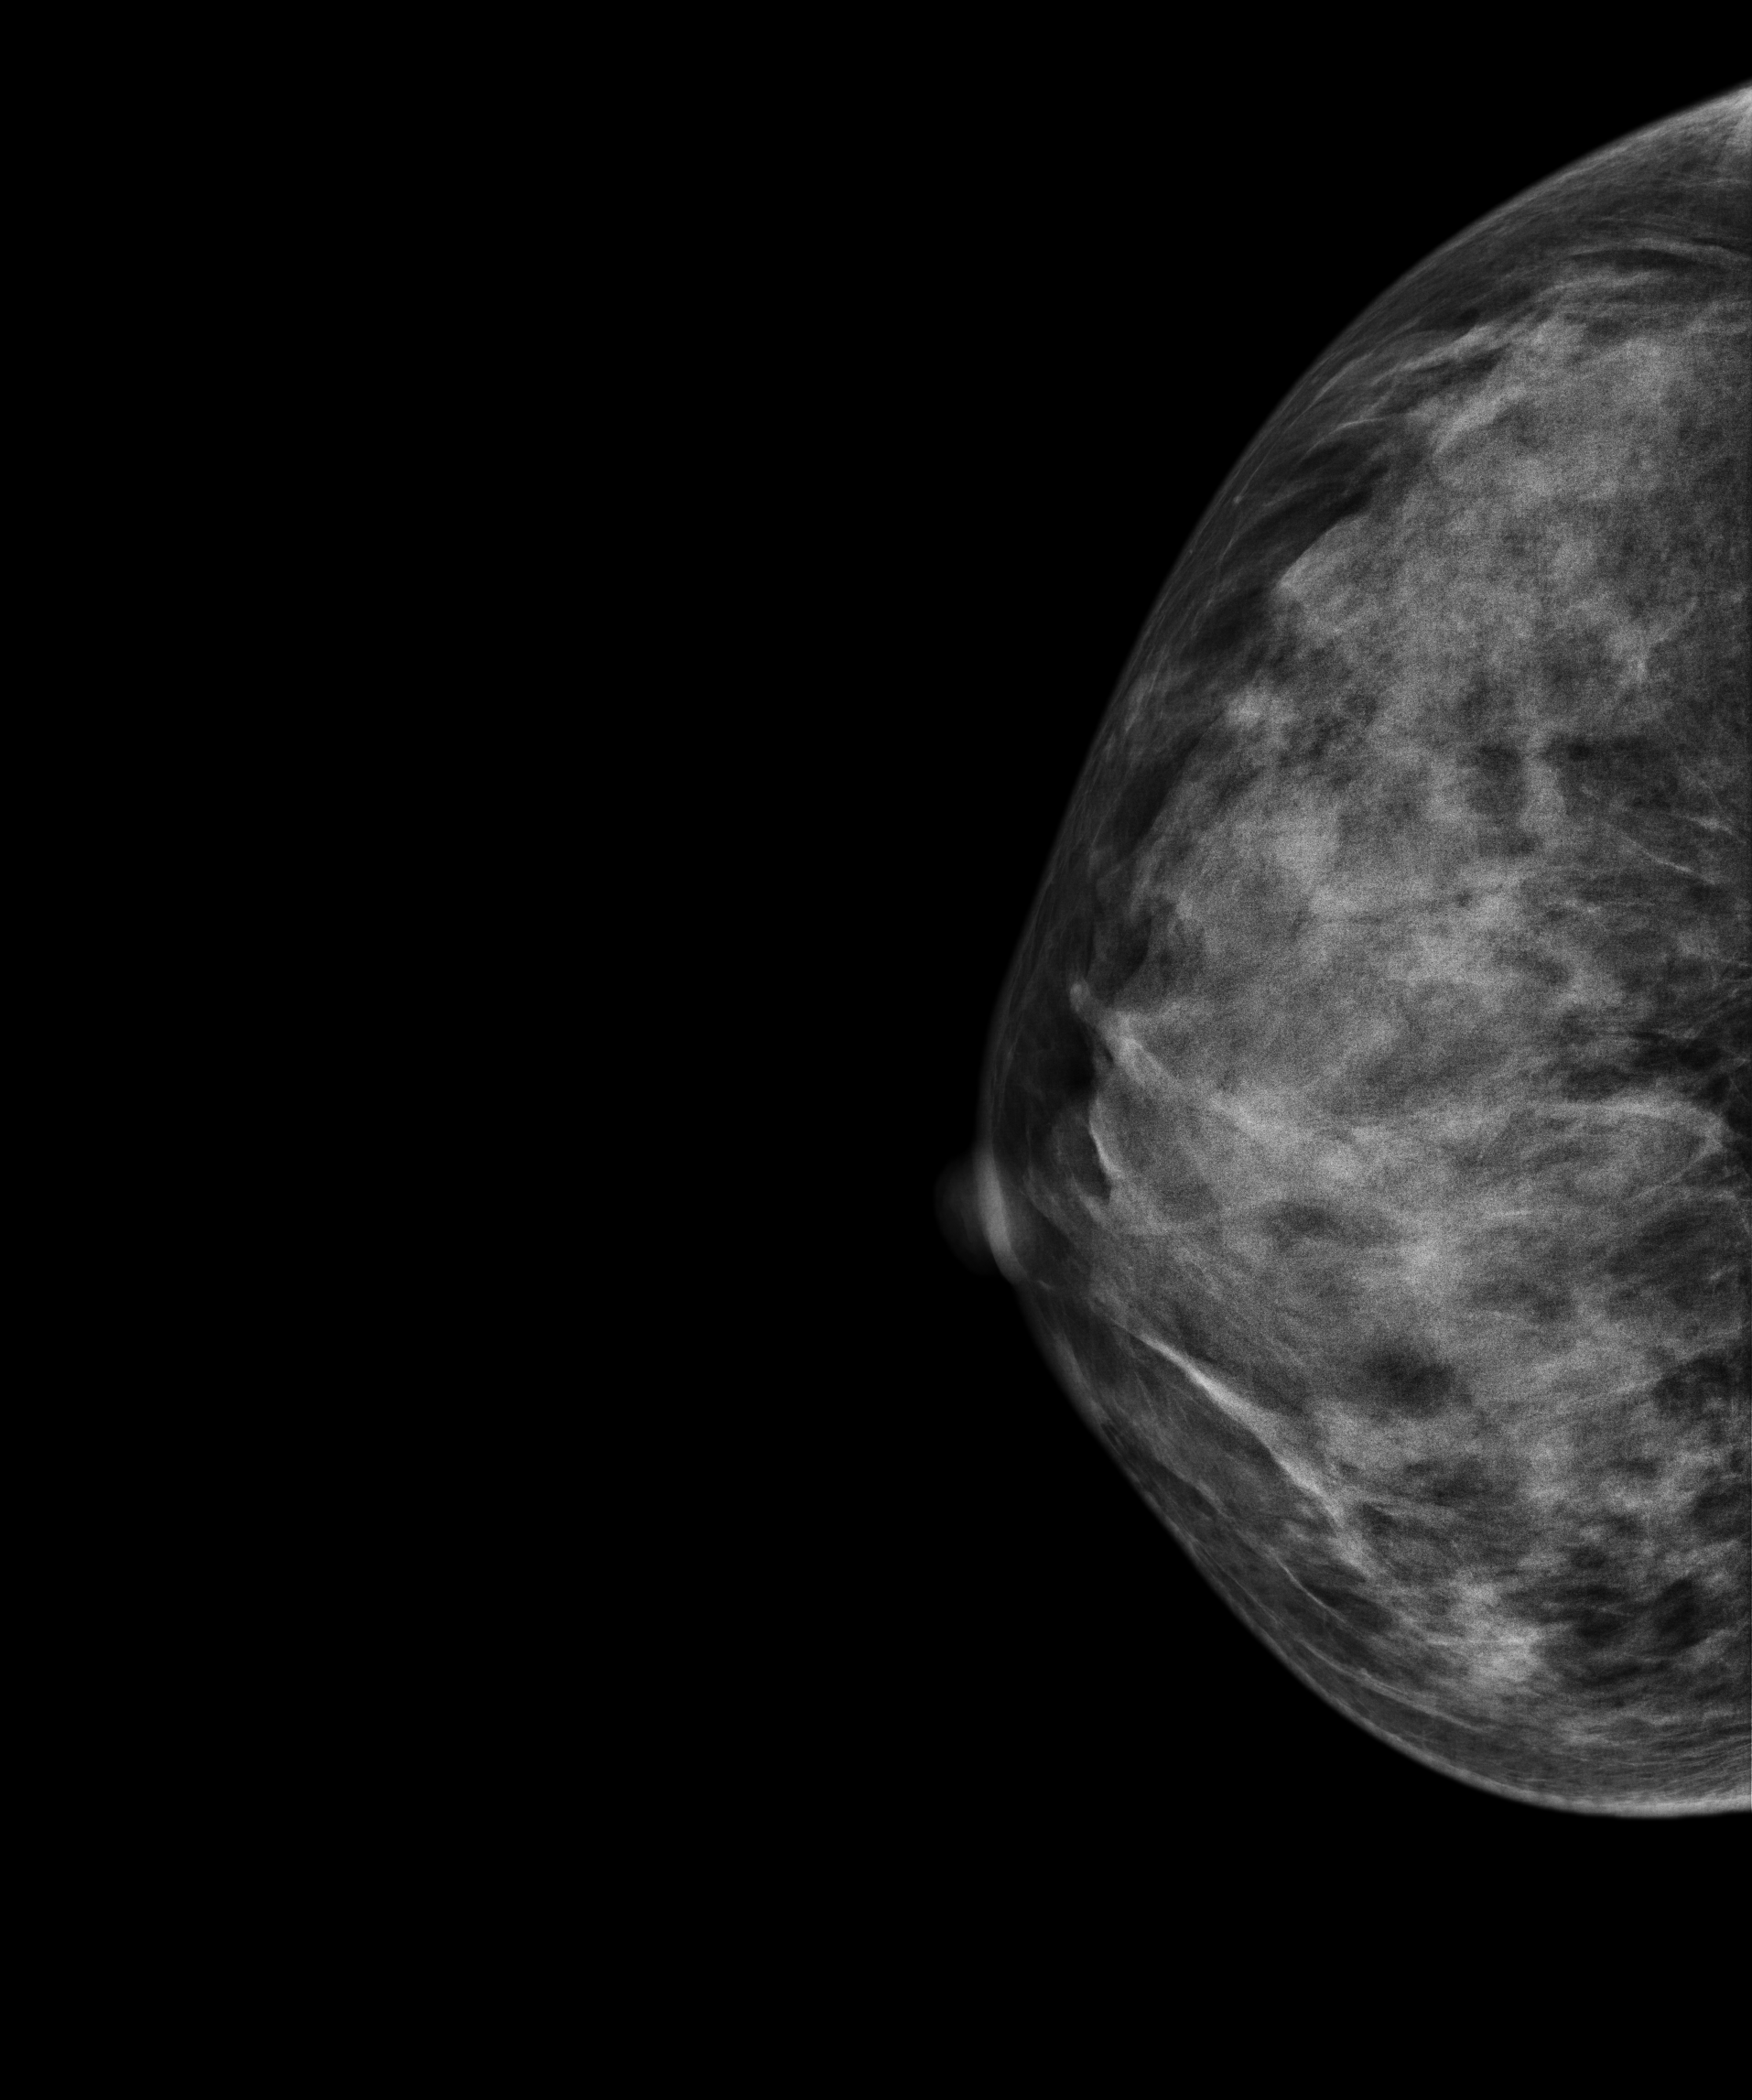
Cranio-caudal mammogram of the right breast. 27-year-old patient.
Contralateral breast — no documented abnormality on this side.